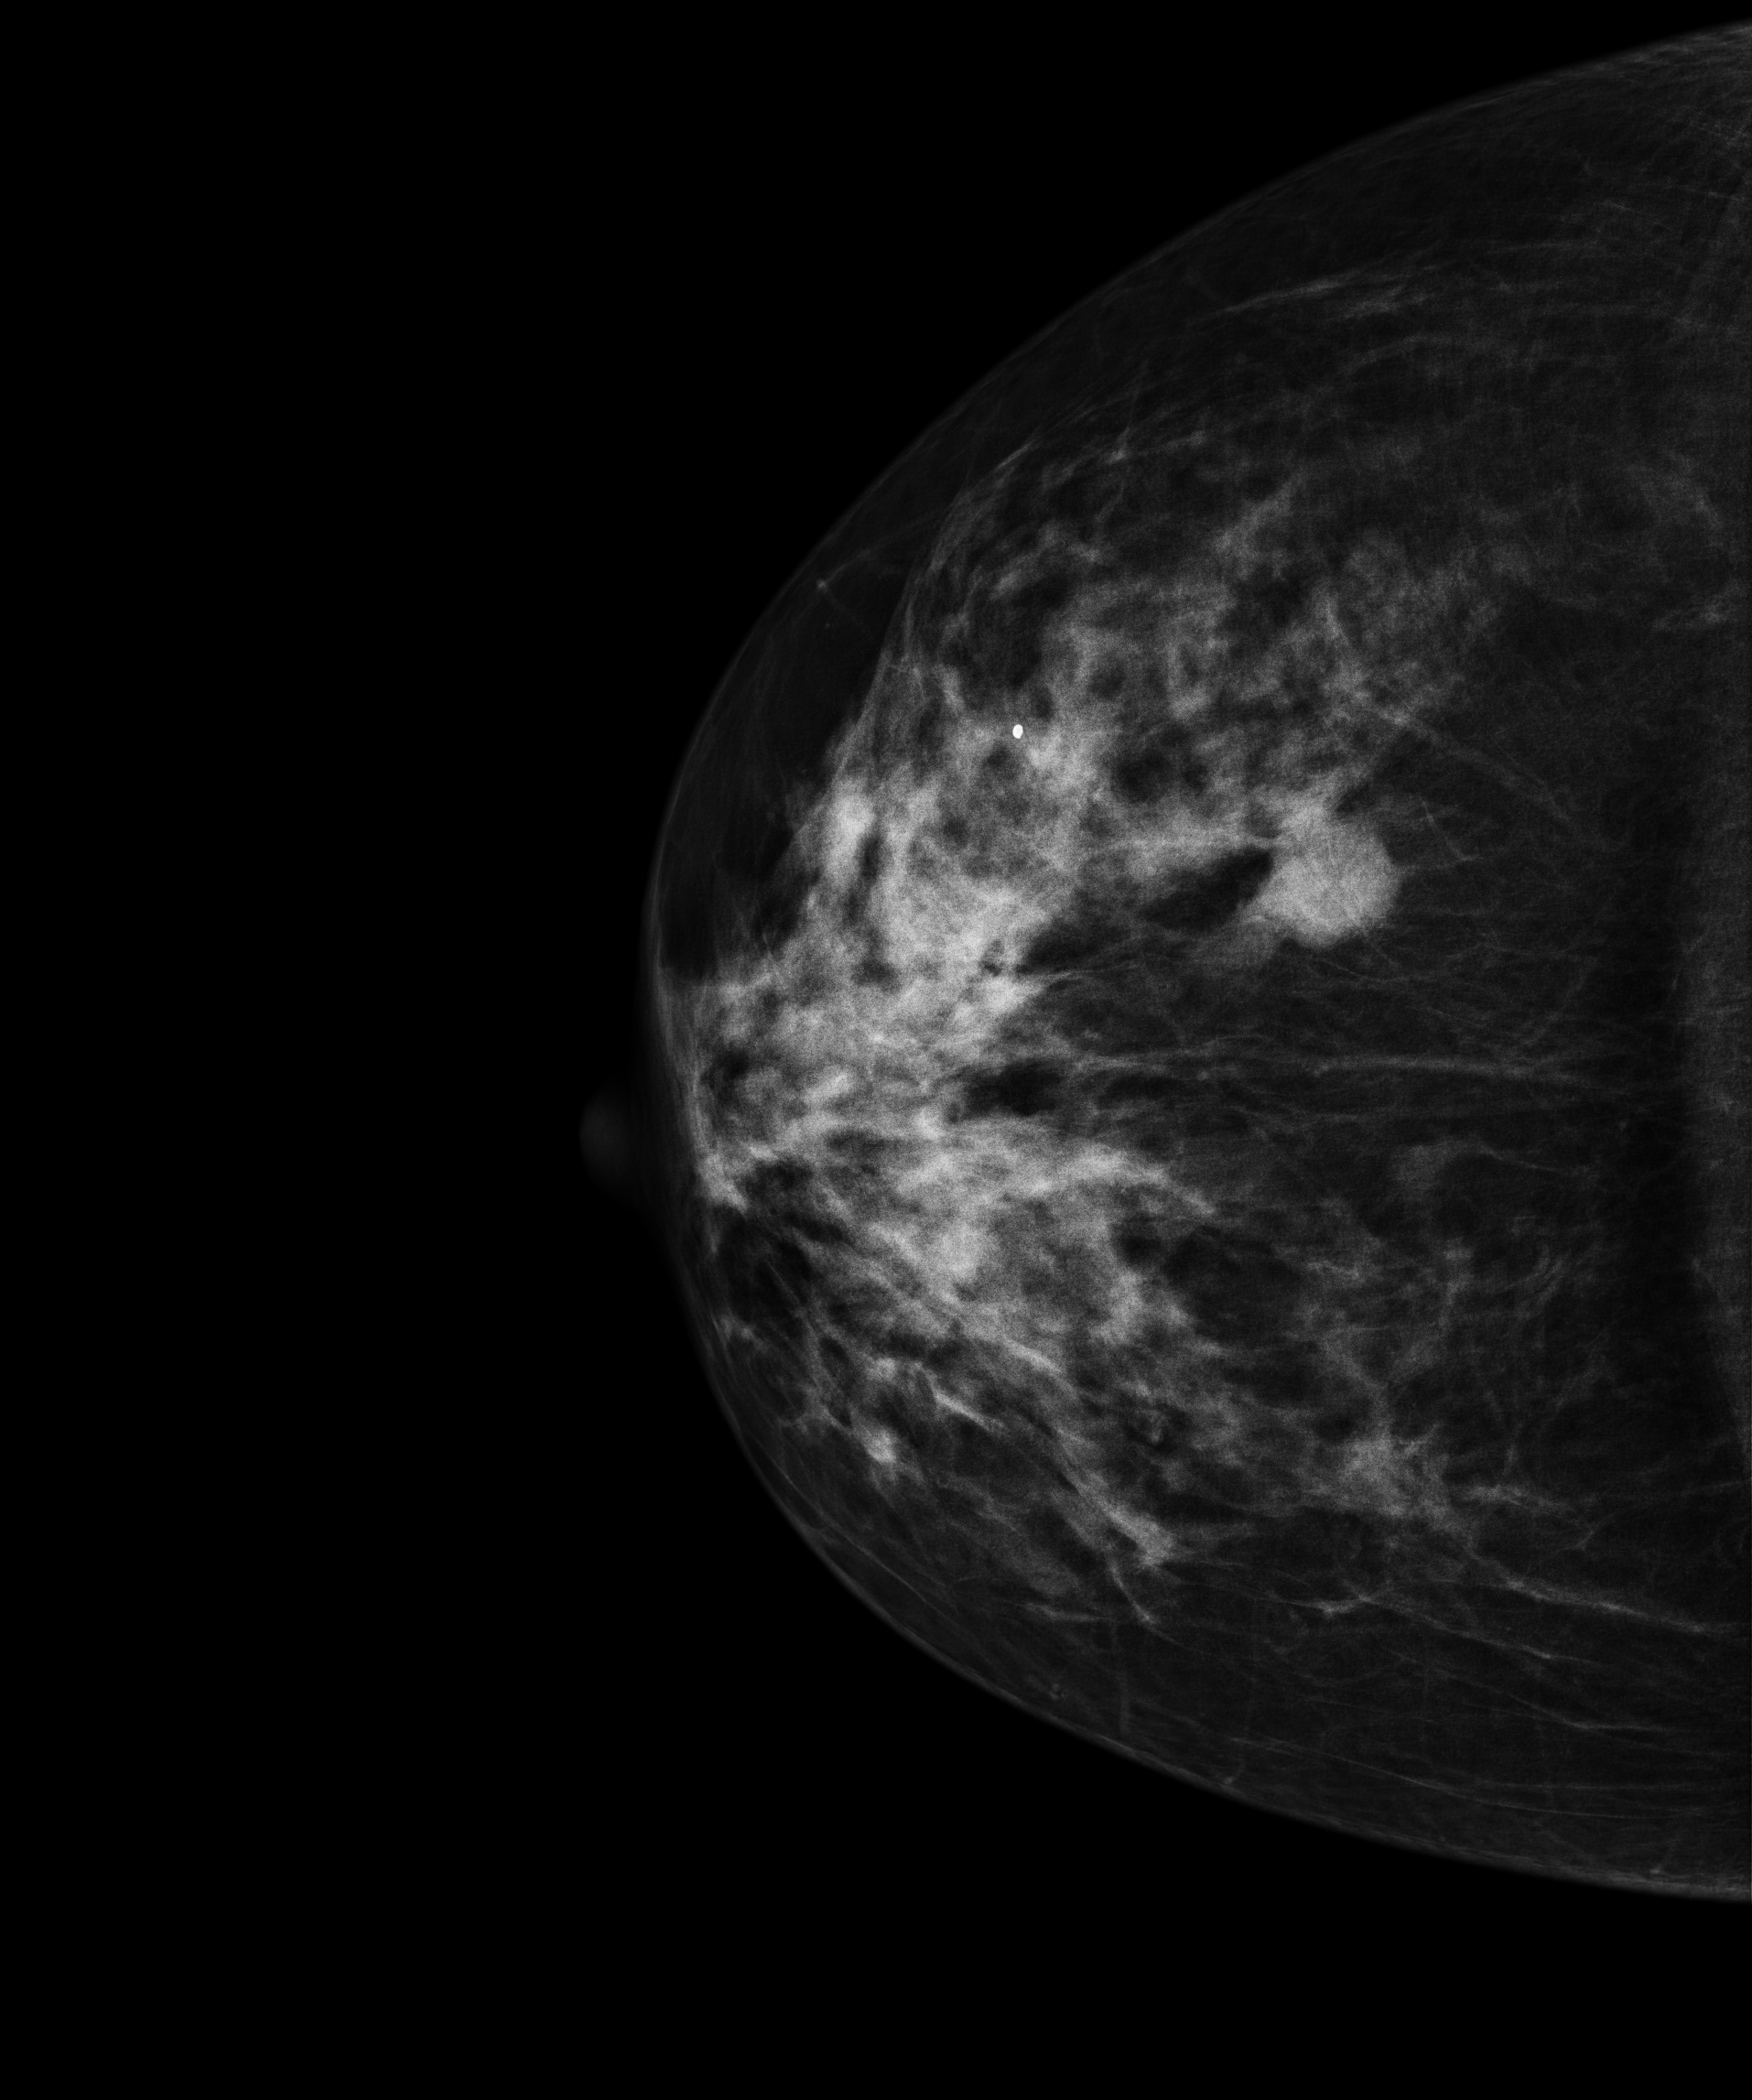
Digital mammography. Right breast, cranio-caudal projection. 55 y/o patient.
This breast has a mass, biopsy-proven malignant. Molecular subtype: luminal B.